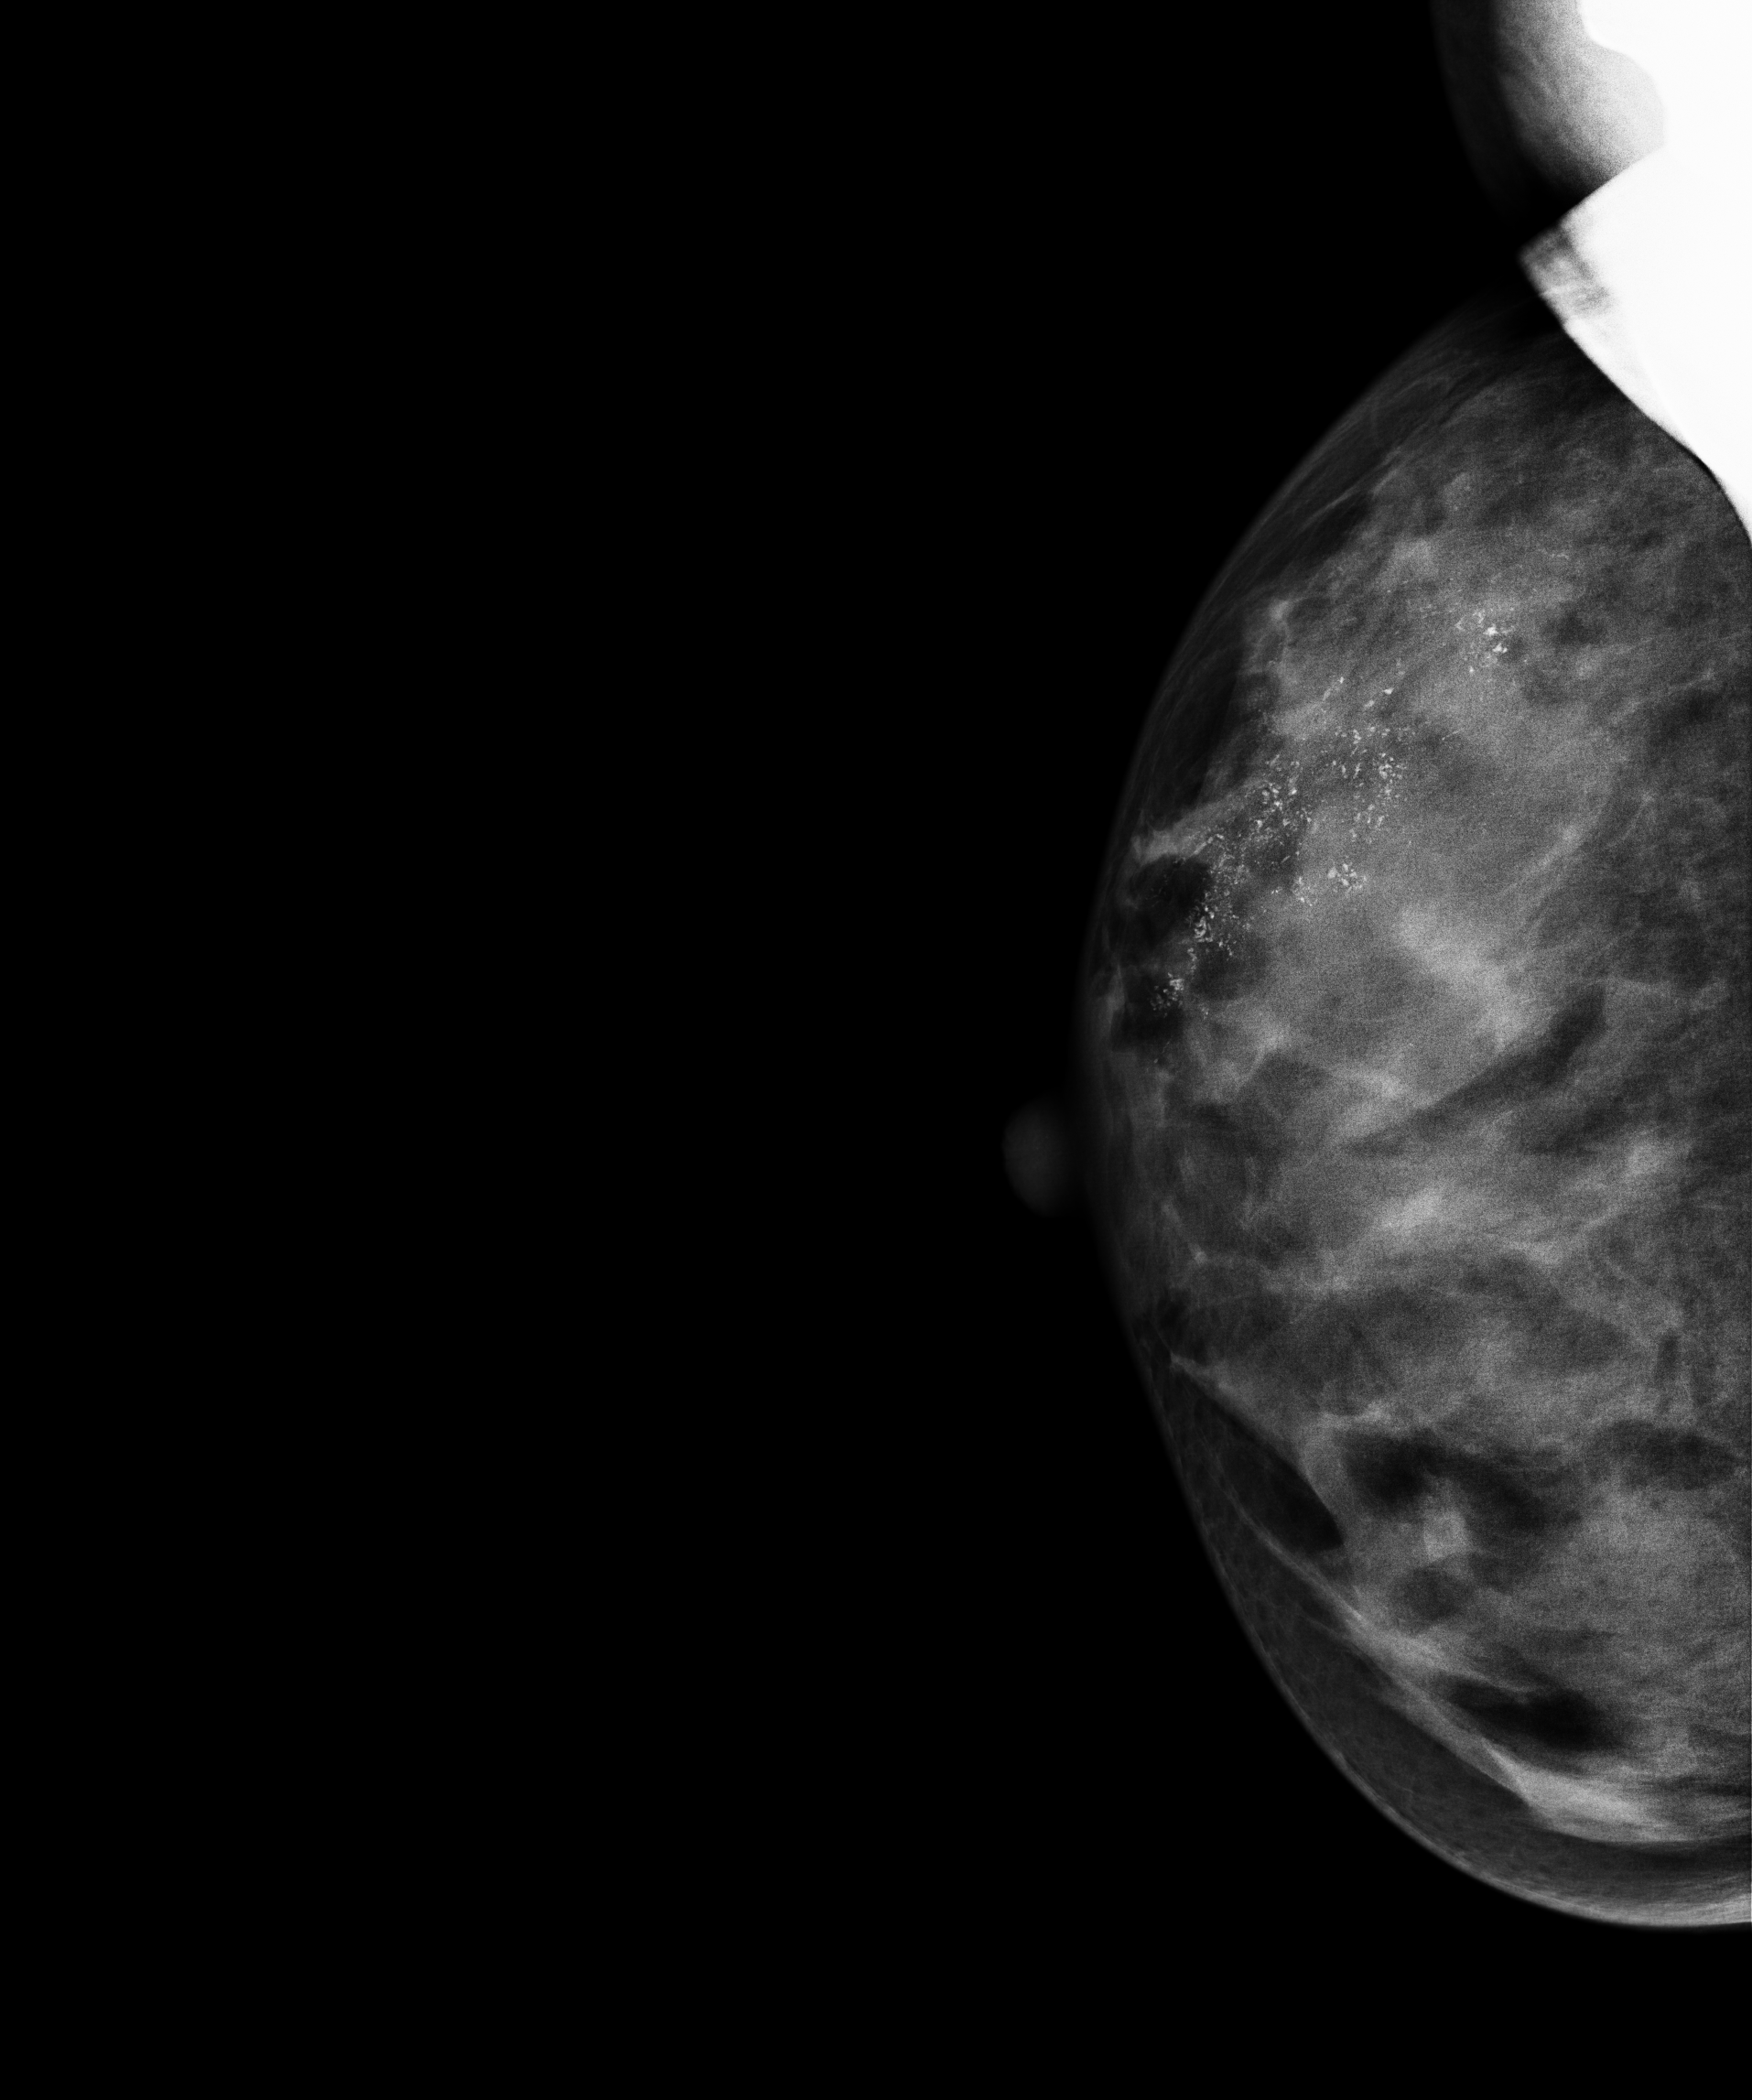
Right-breast mammogram, MLO. Patient age 28.
This breast has calcifications, biopsy-proven malignant.